Mammogram — right cranio-caudal. Patient age 50.
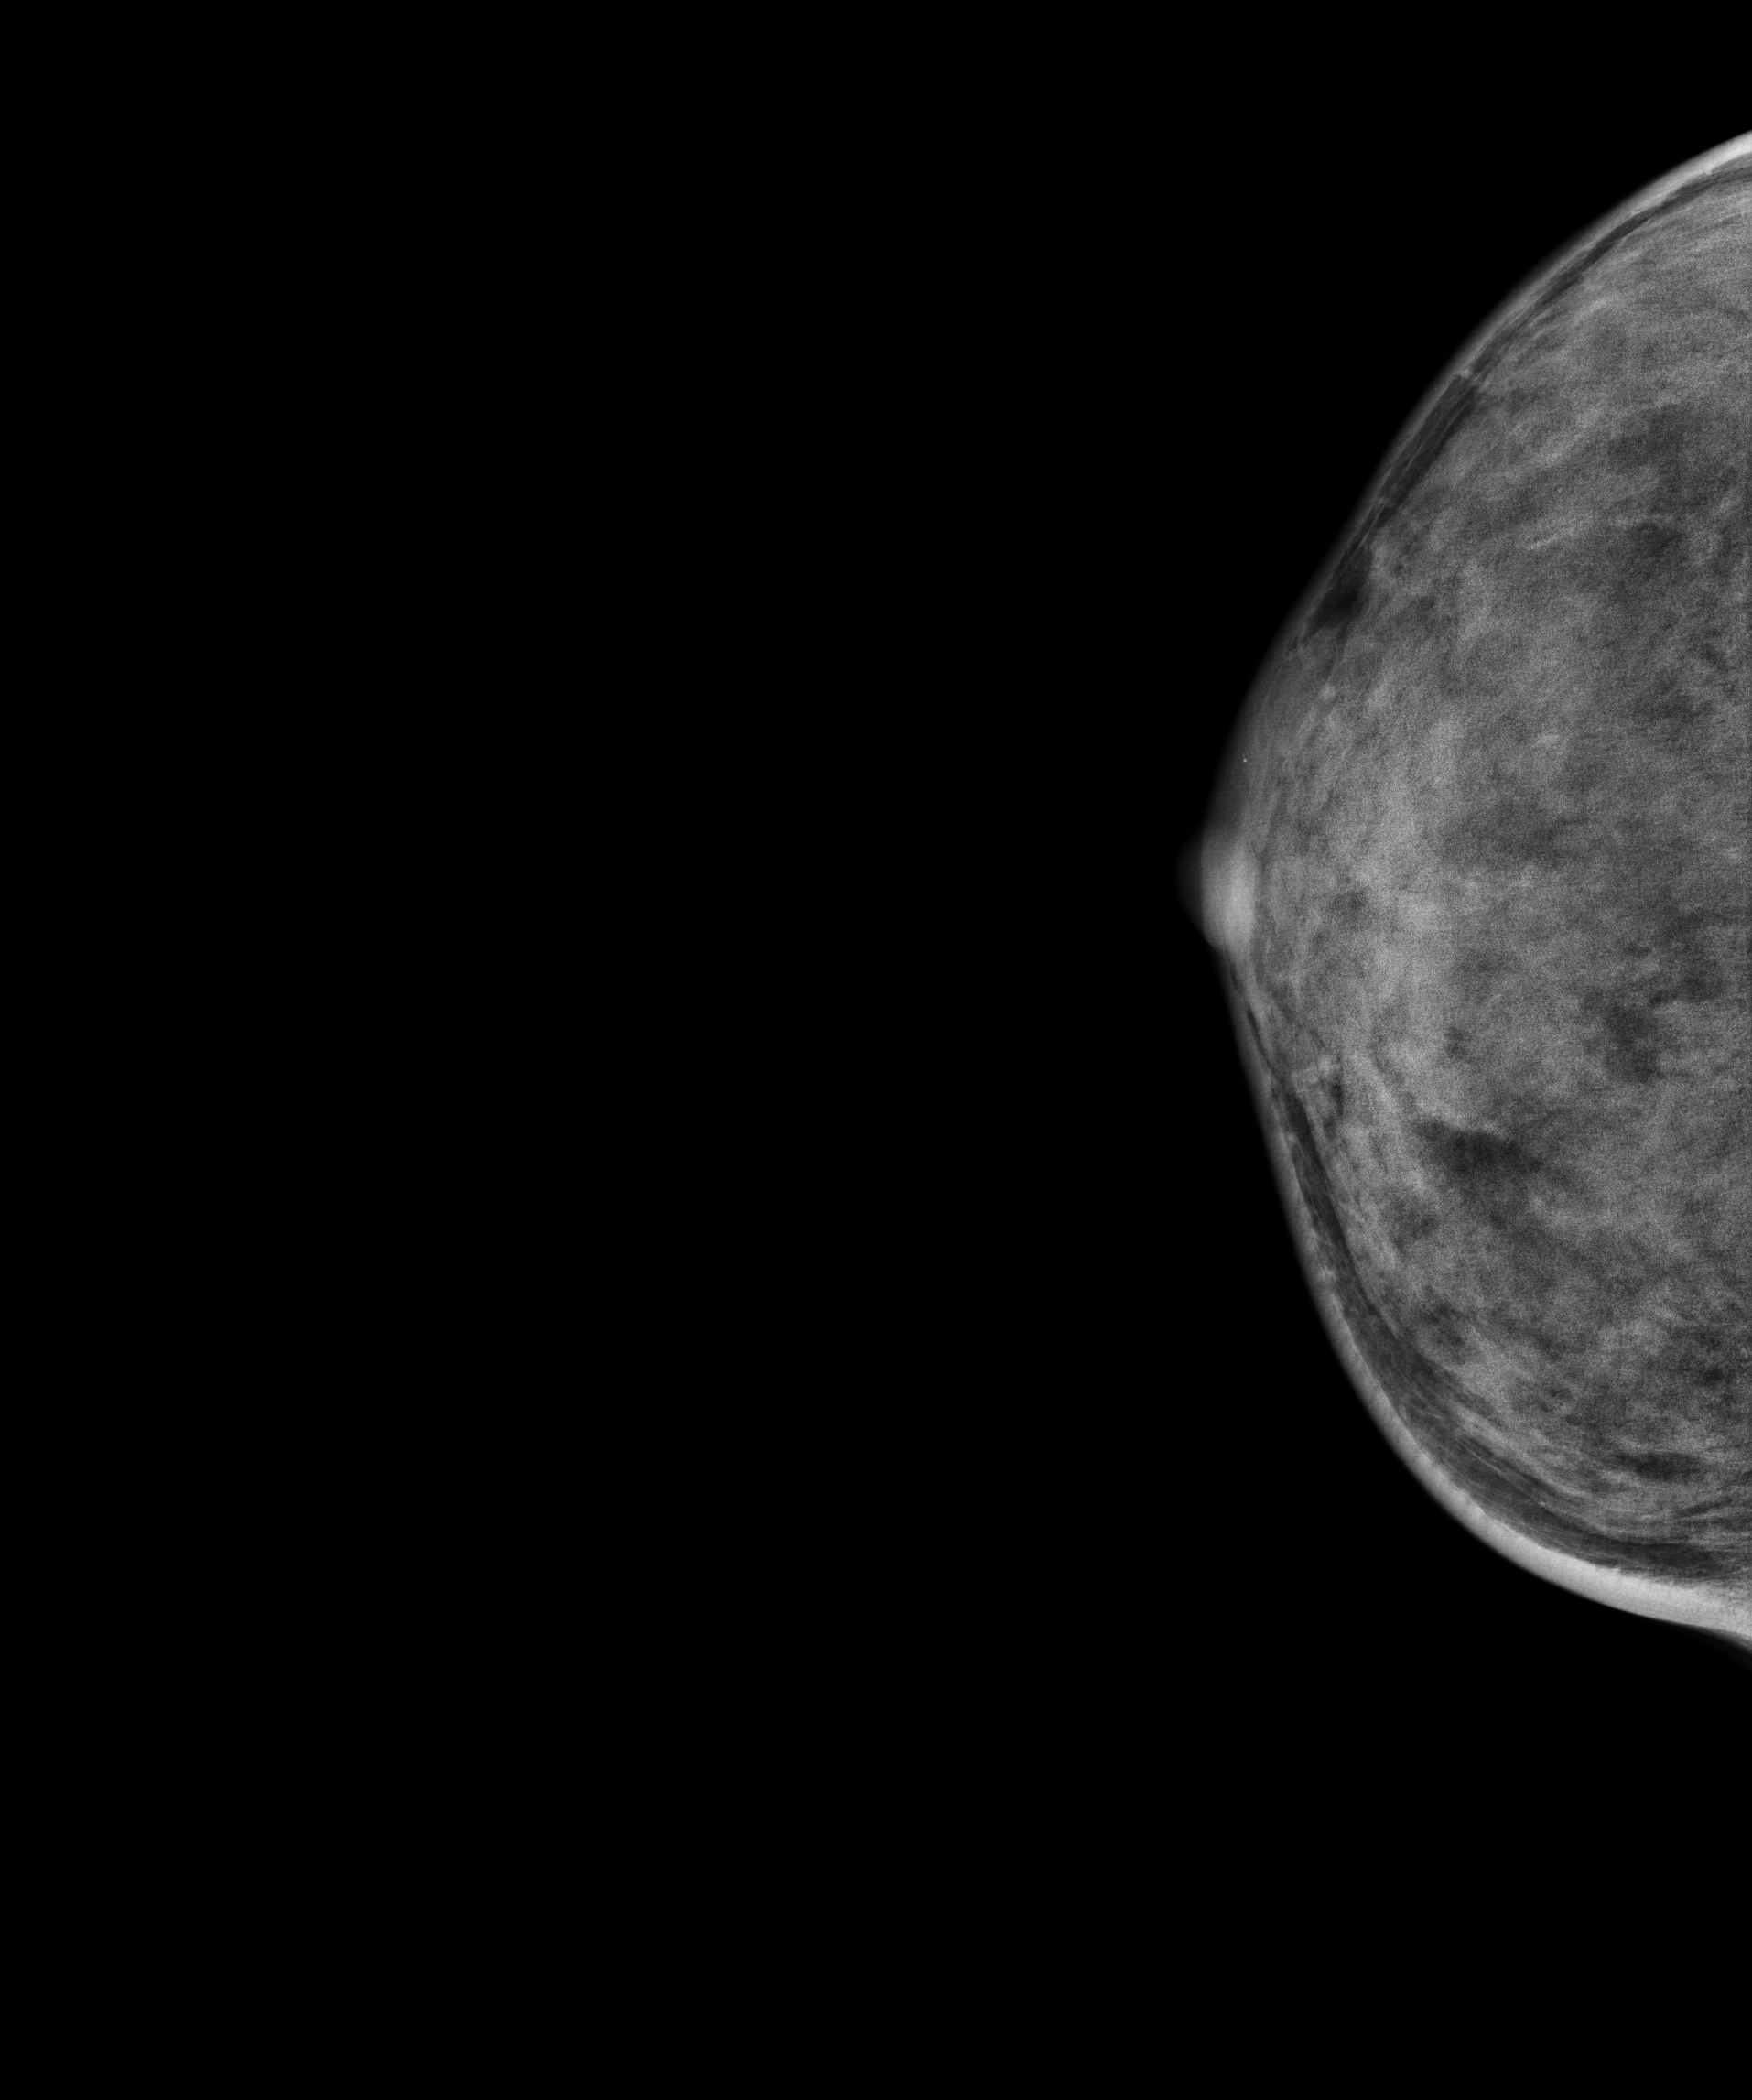
This breast has a mass, pathology-confirmed benign.